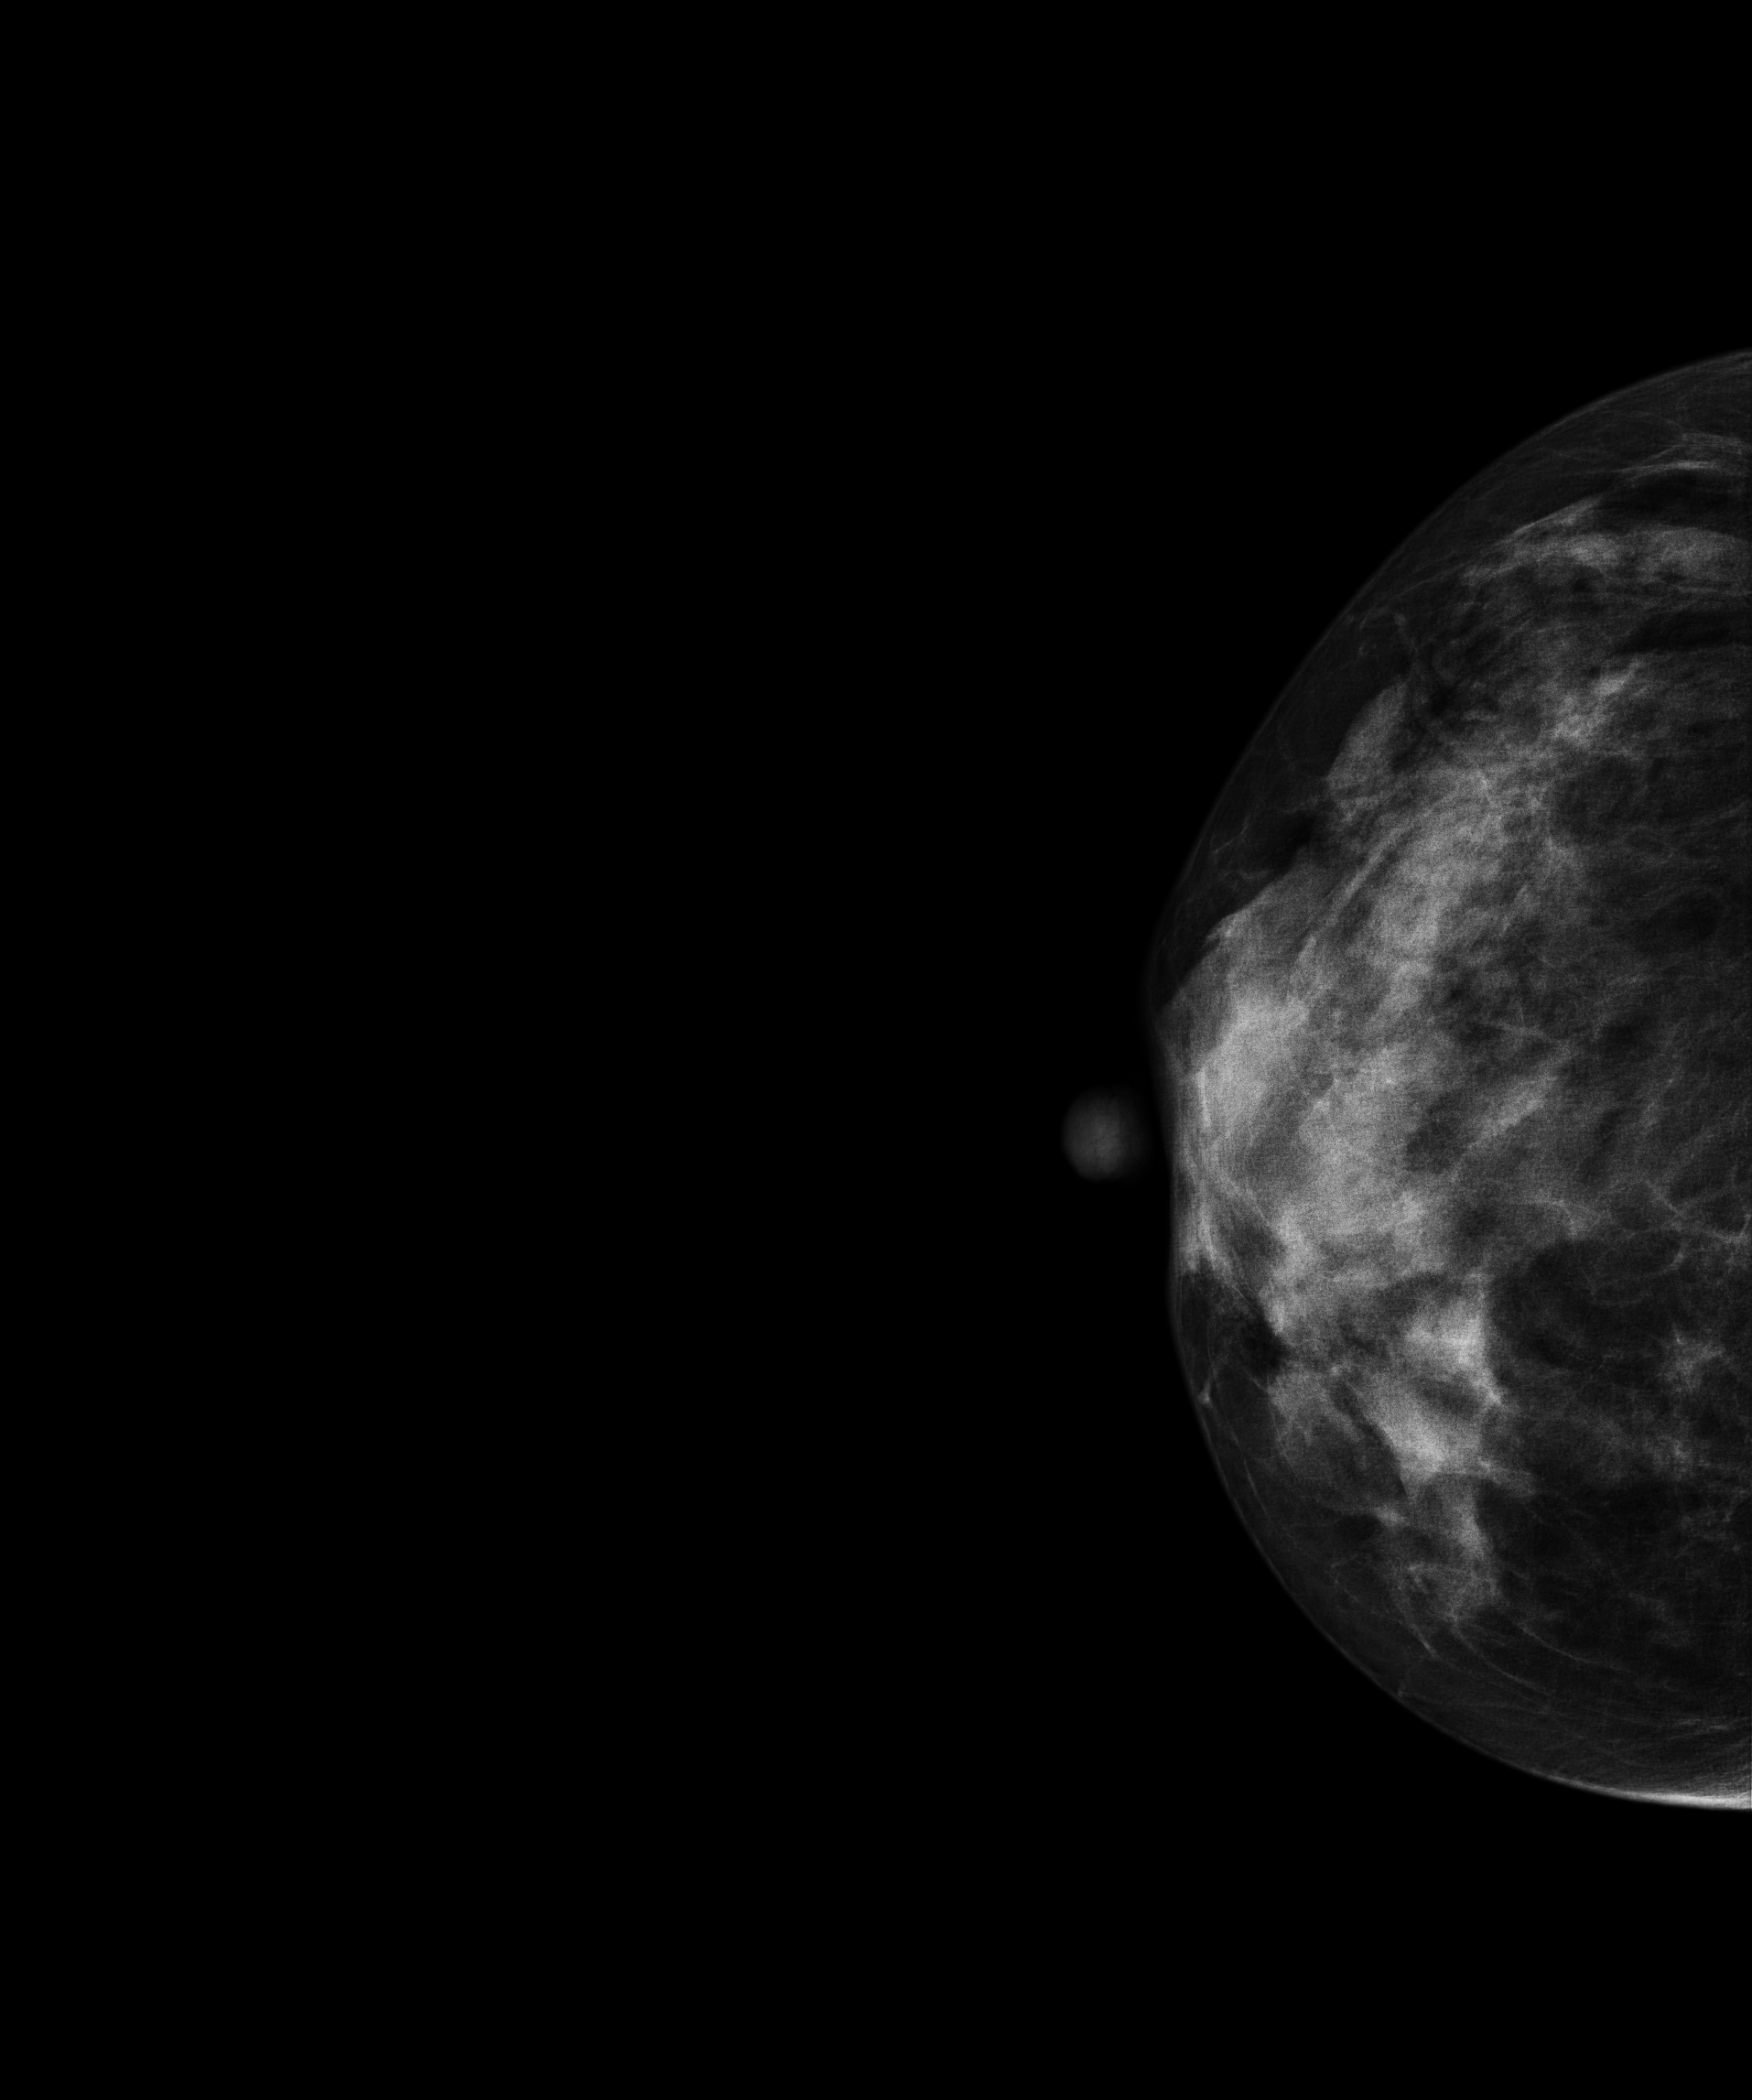
Mammogram, right breast, CC view. Patient age 56.
Contralateral breast — no documented abnormality on this side.